Mammogram, right breast, CC view. 42-year-old patient.
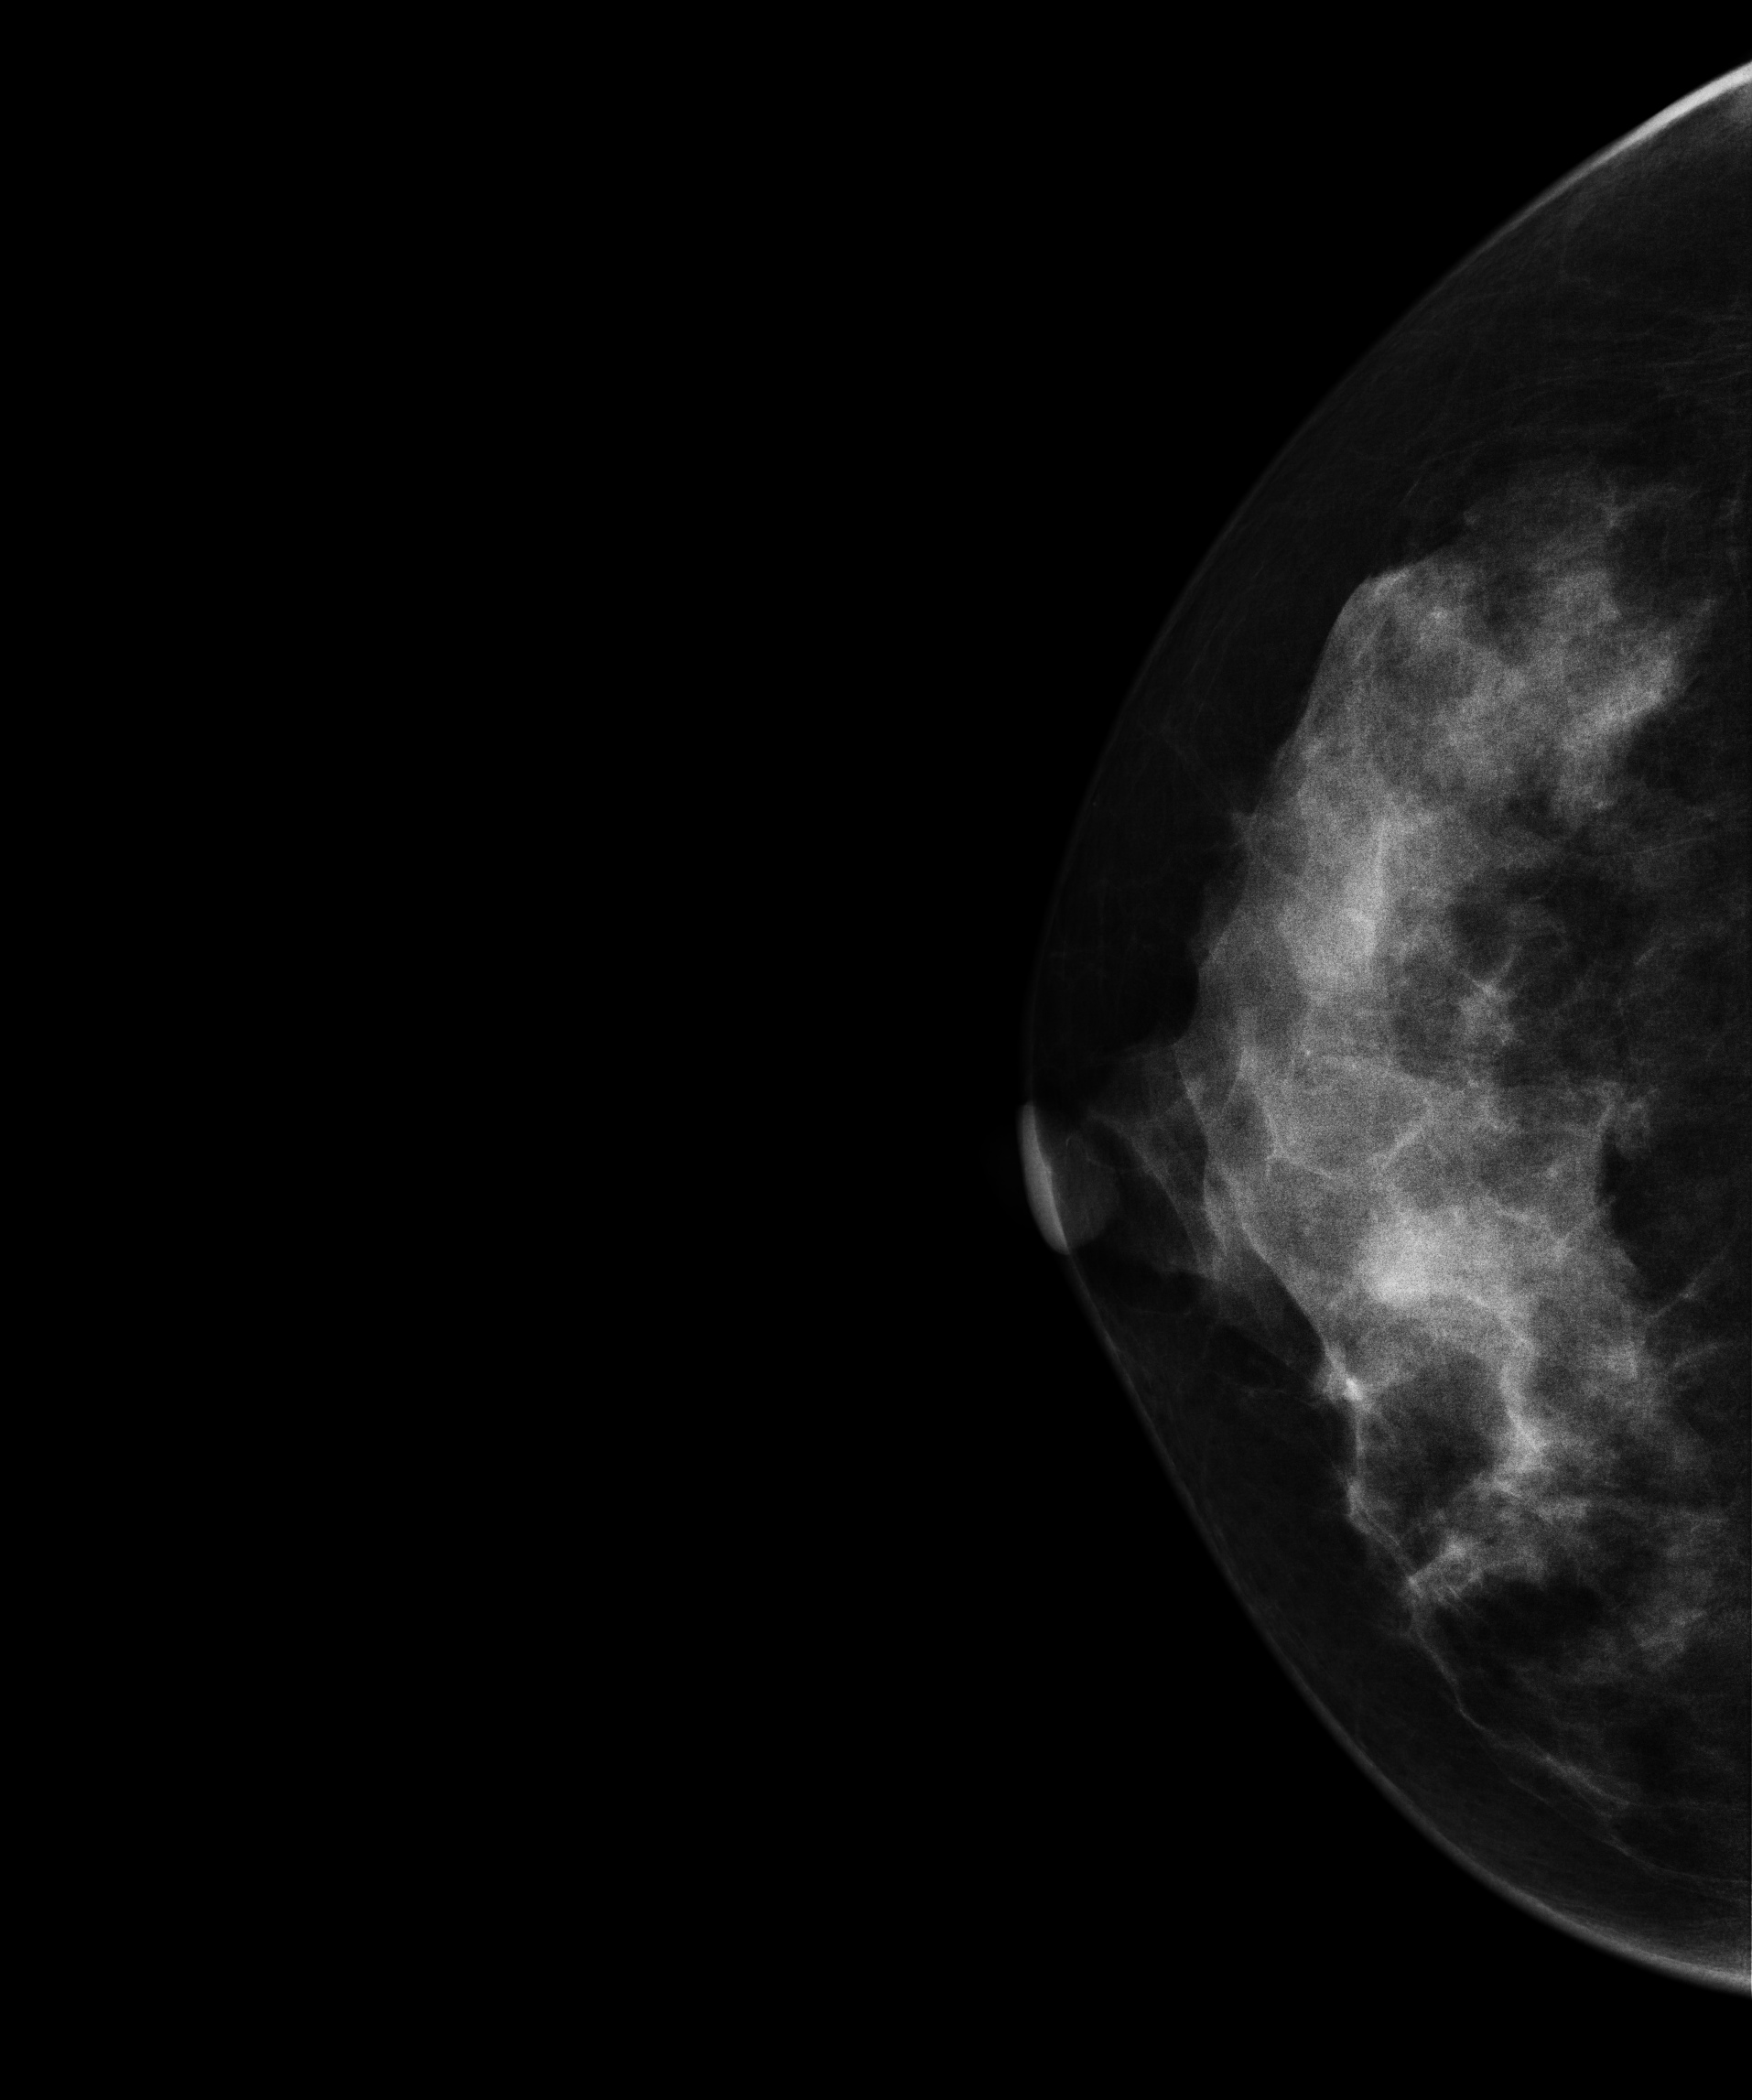
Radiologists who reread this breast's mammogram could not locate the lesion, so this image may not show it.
This breast has a mass, pathology-confirmed malignant. Molecular subtype: luminal B.